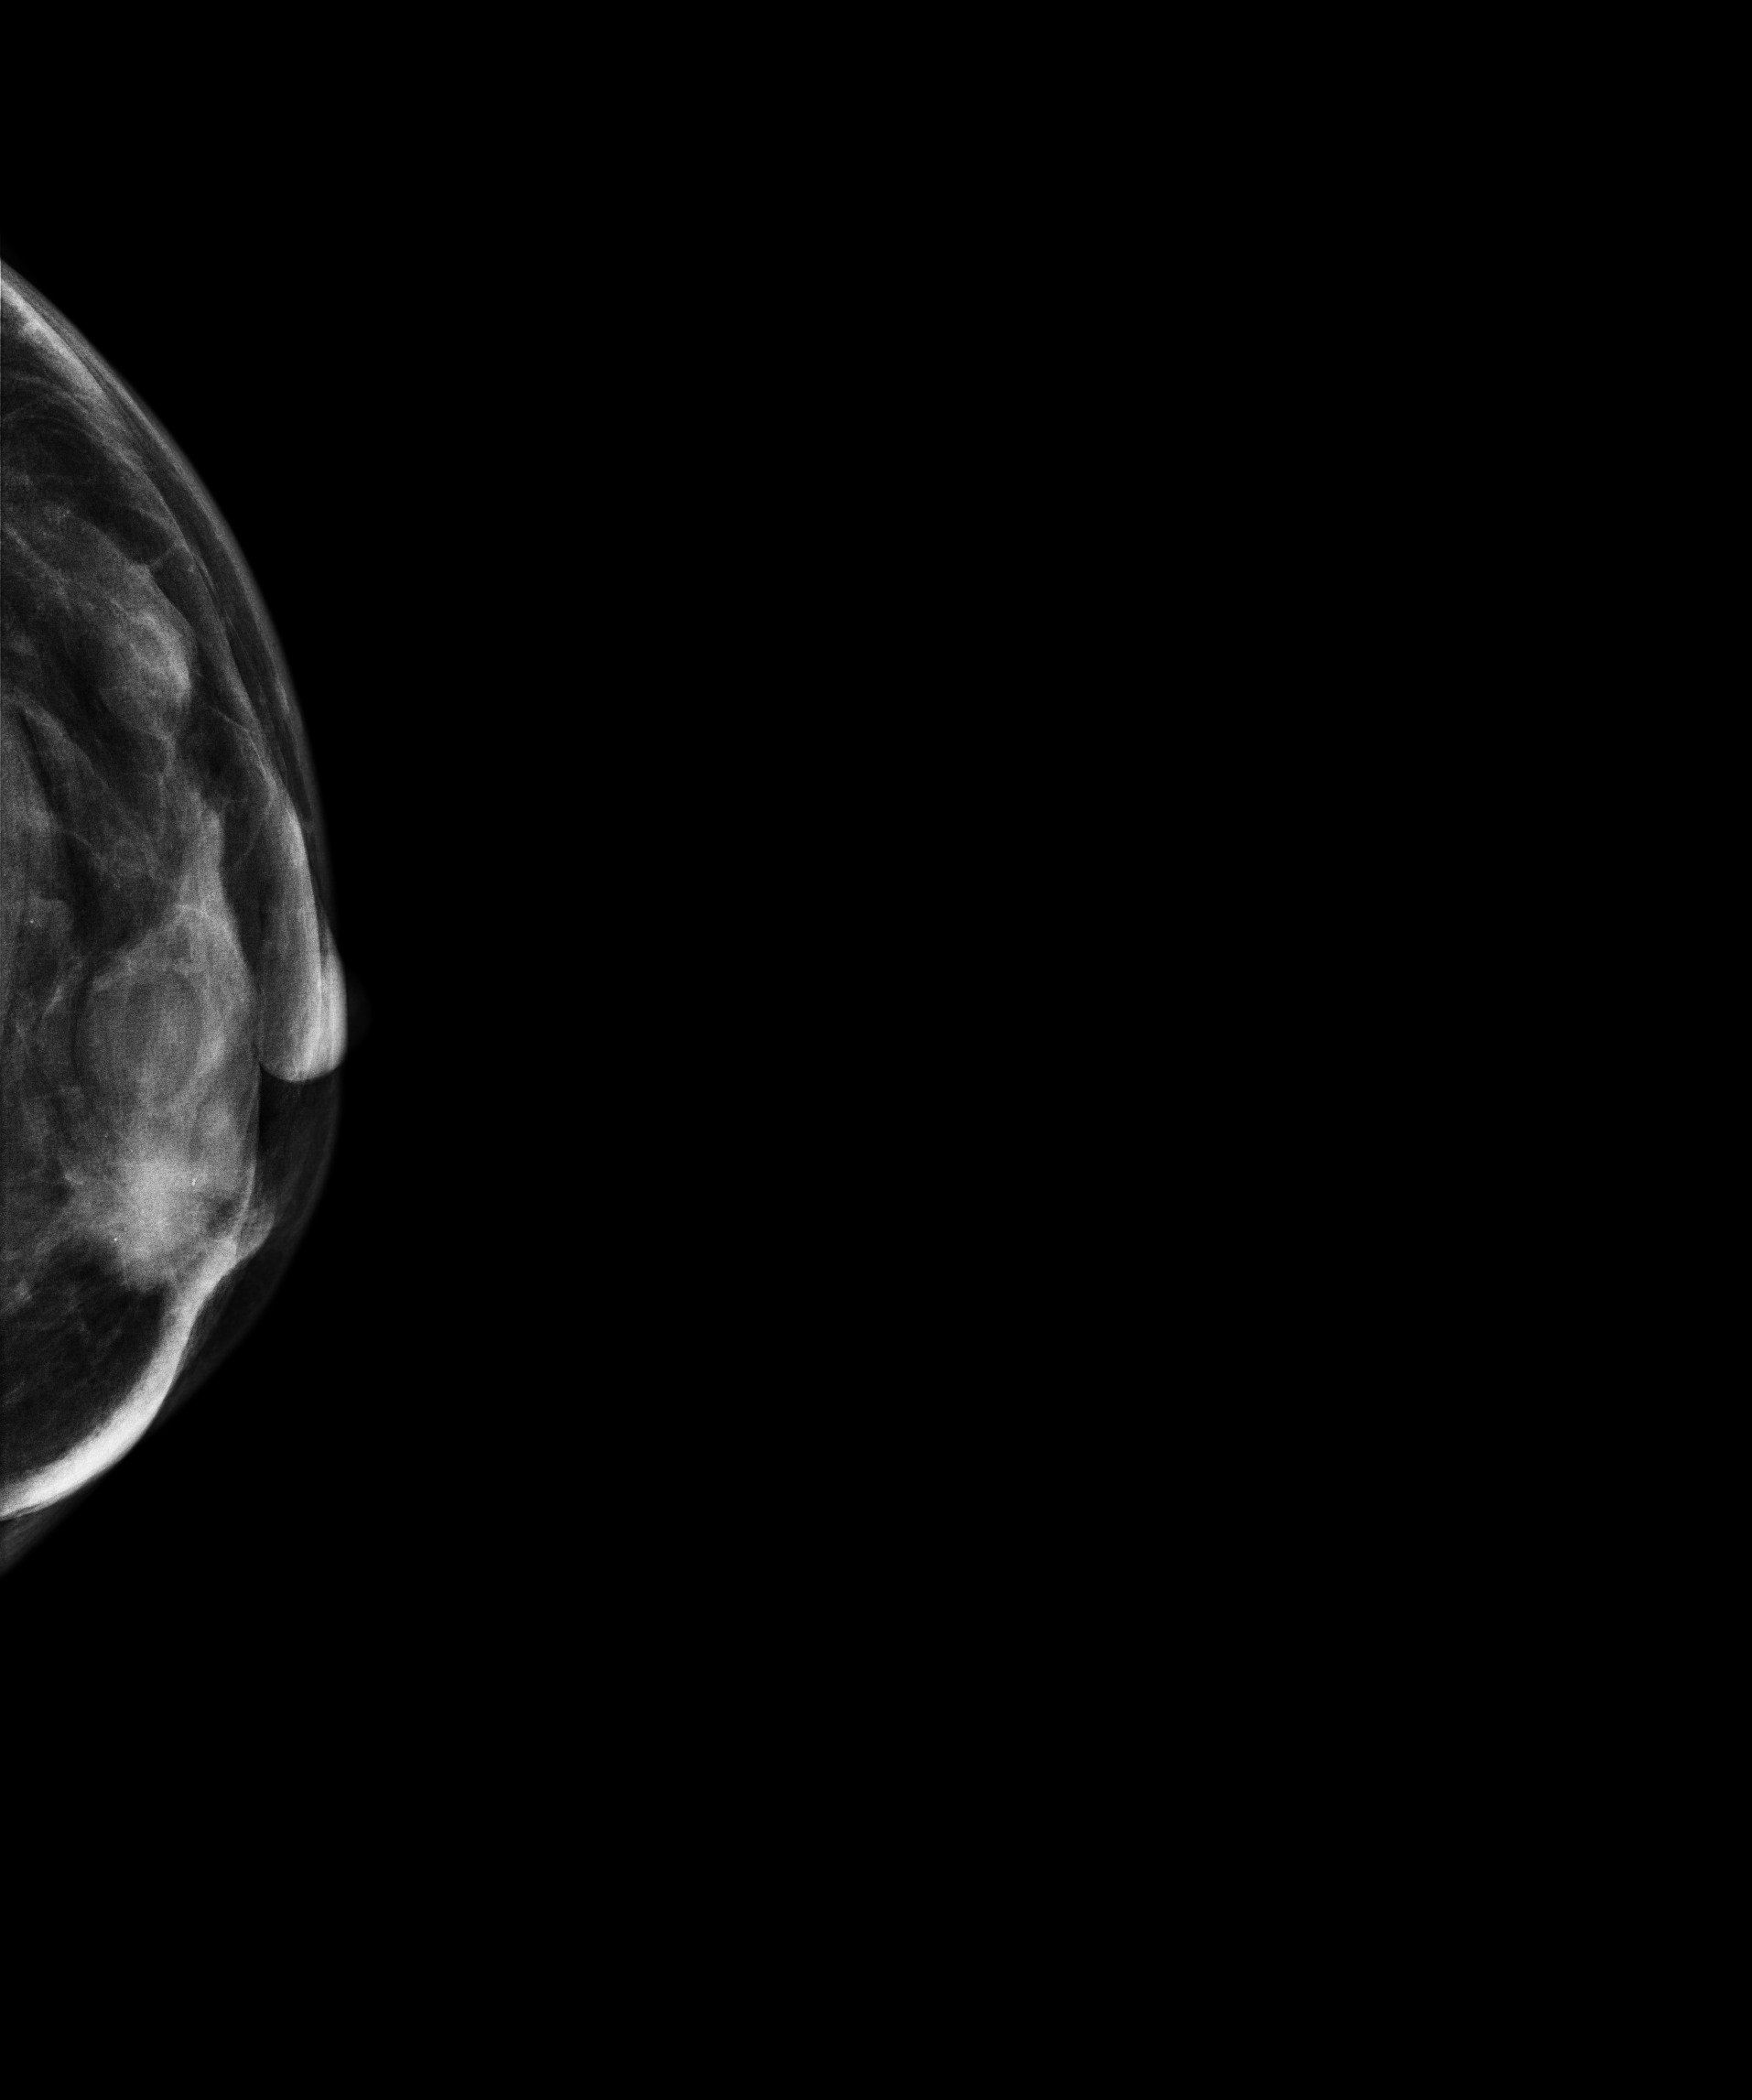
Left-breast mammogram, CC. 53-year-old patient.
This breast has a mass and calcifications, histologically confirmed malignant.